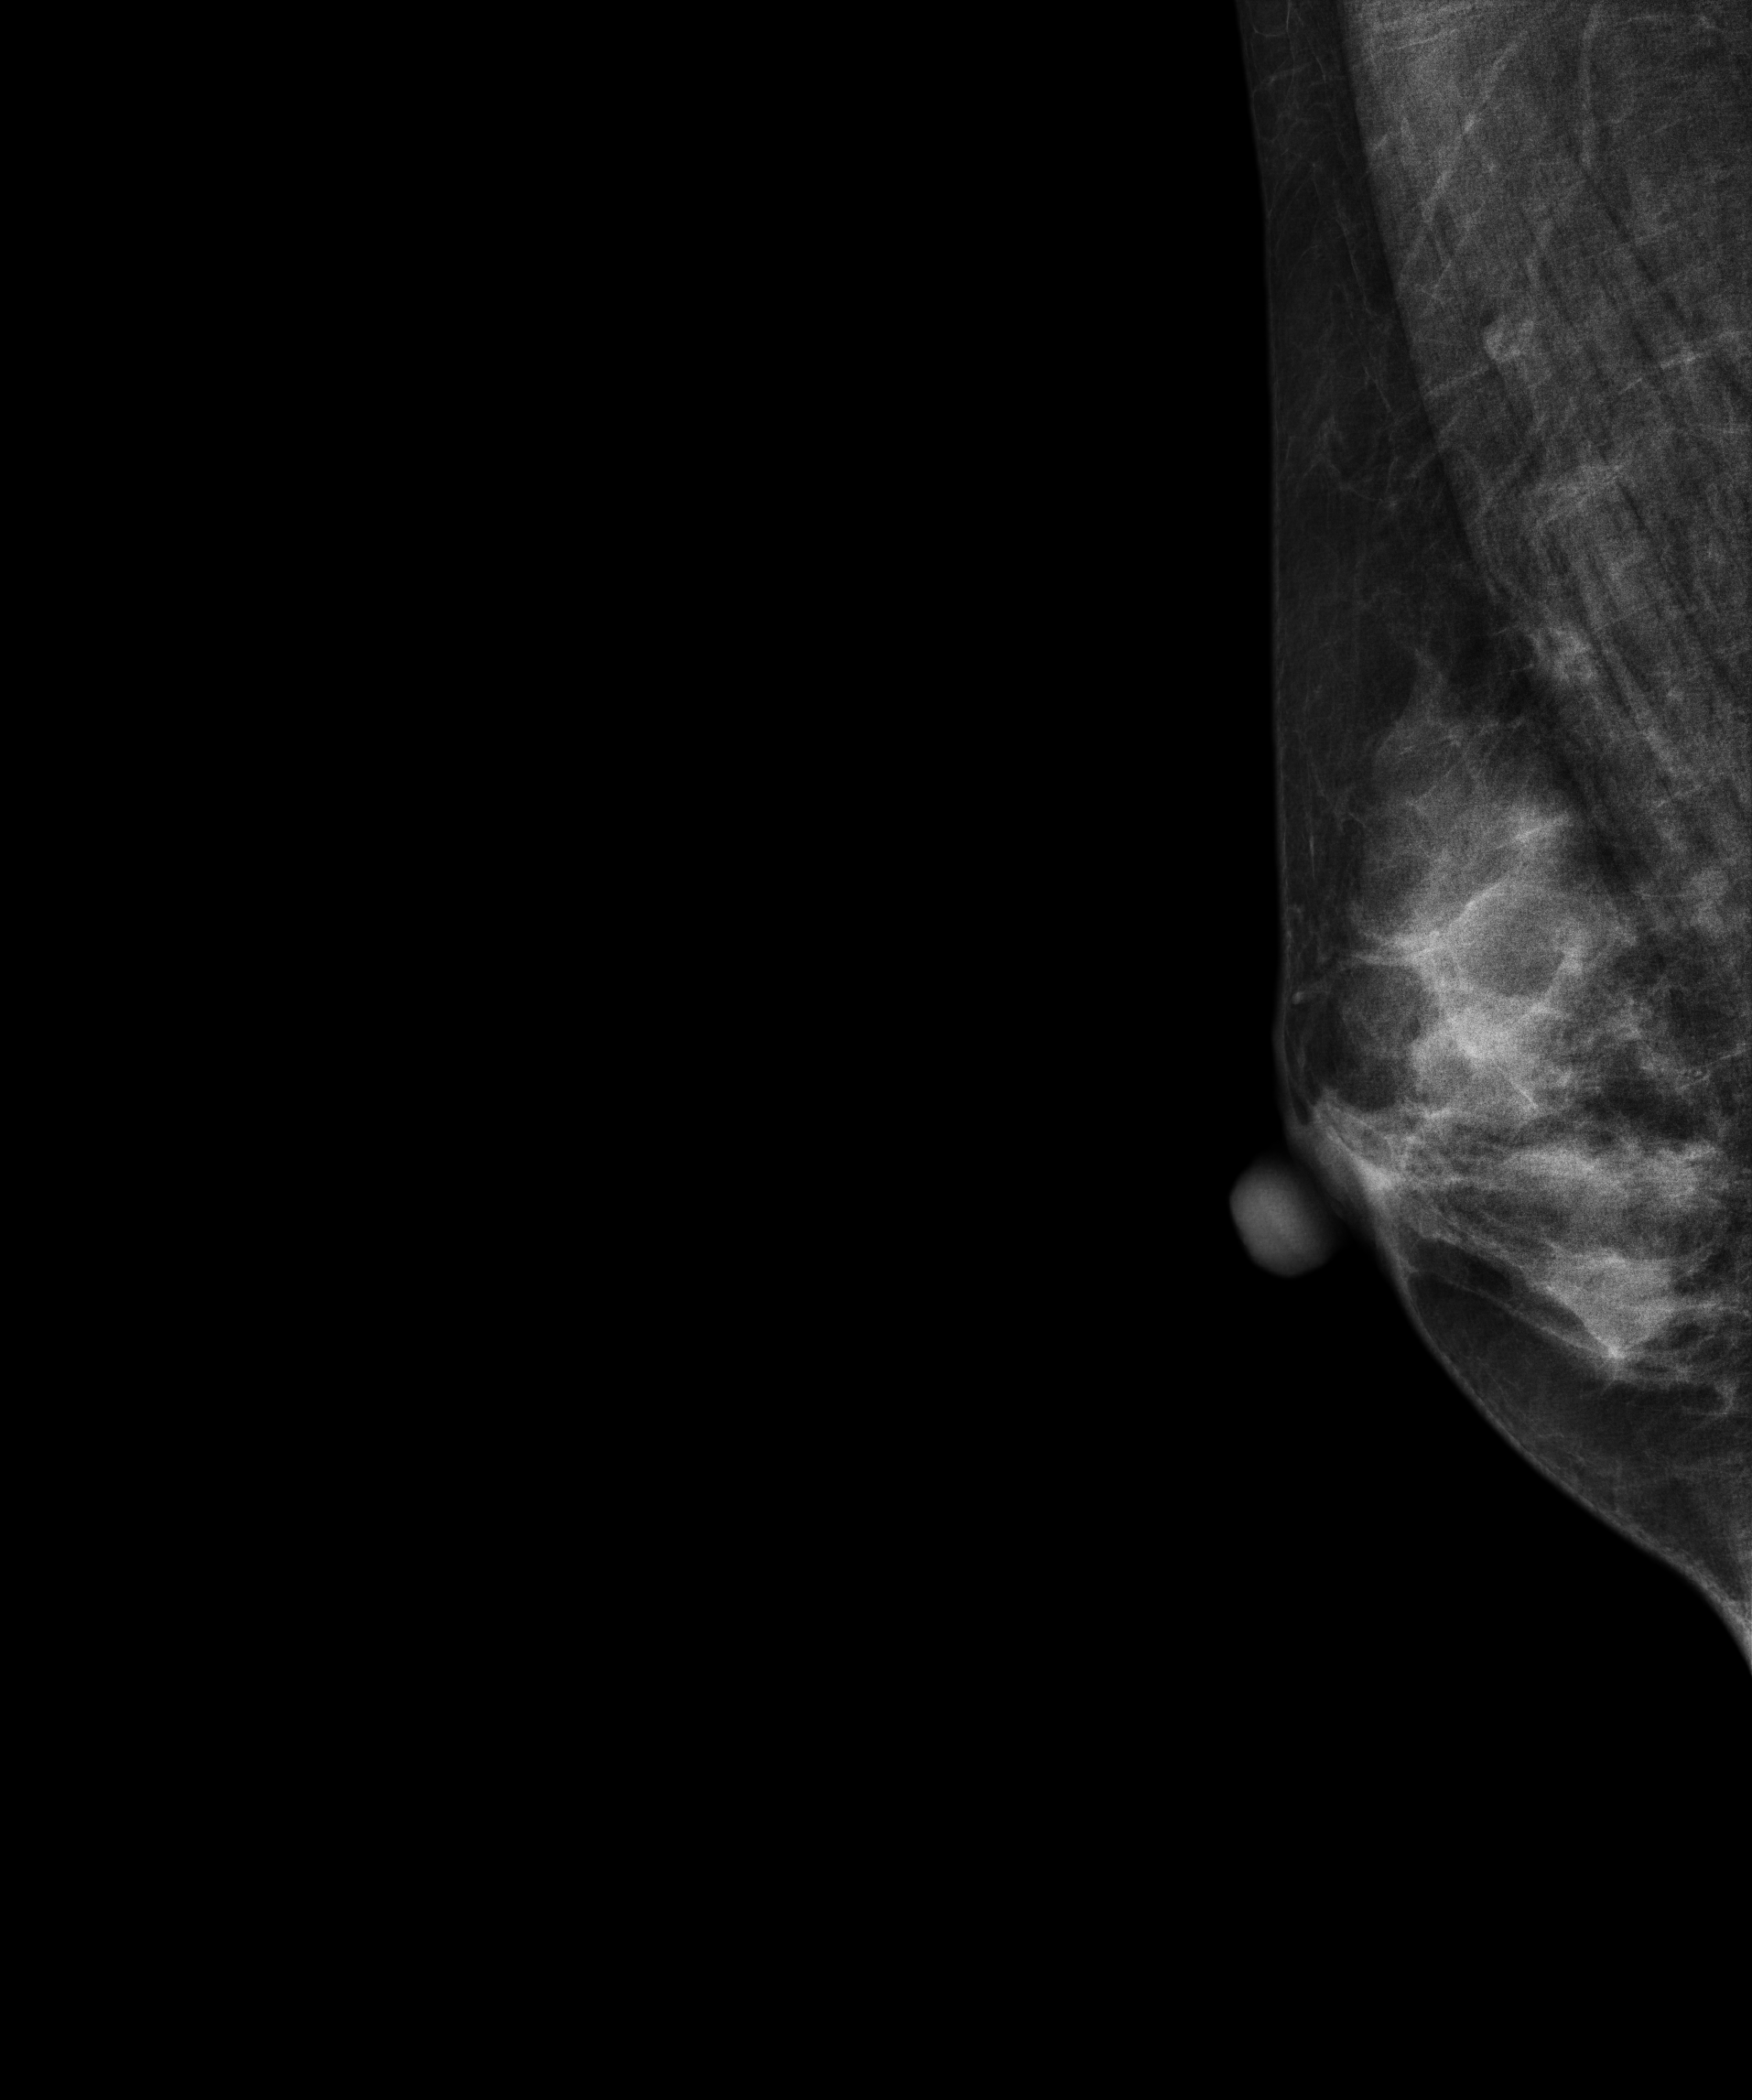
Digital mammography. Right breast, MLO projection. Patient age 46.
Contralateral breast — no documented abnormality on this side.